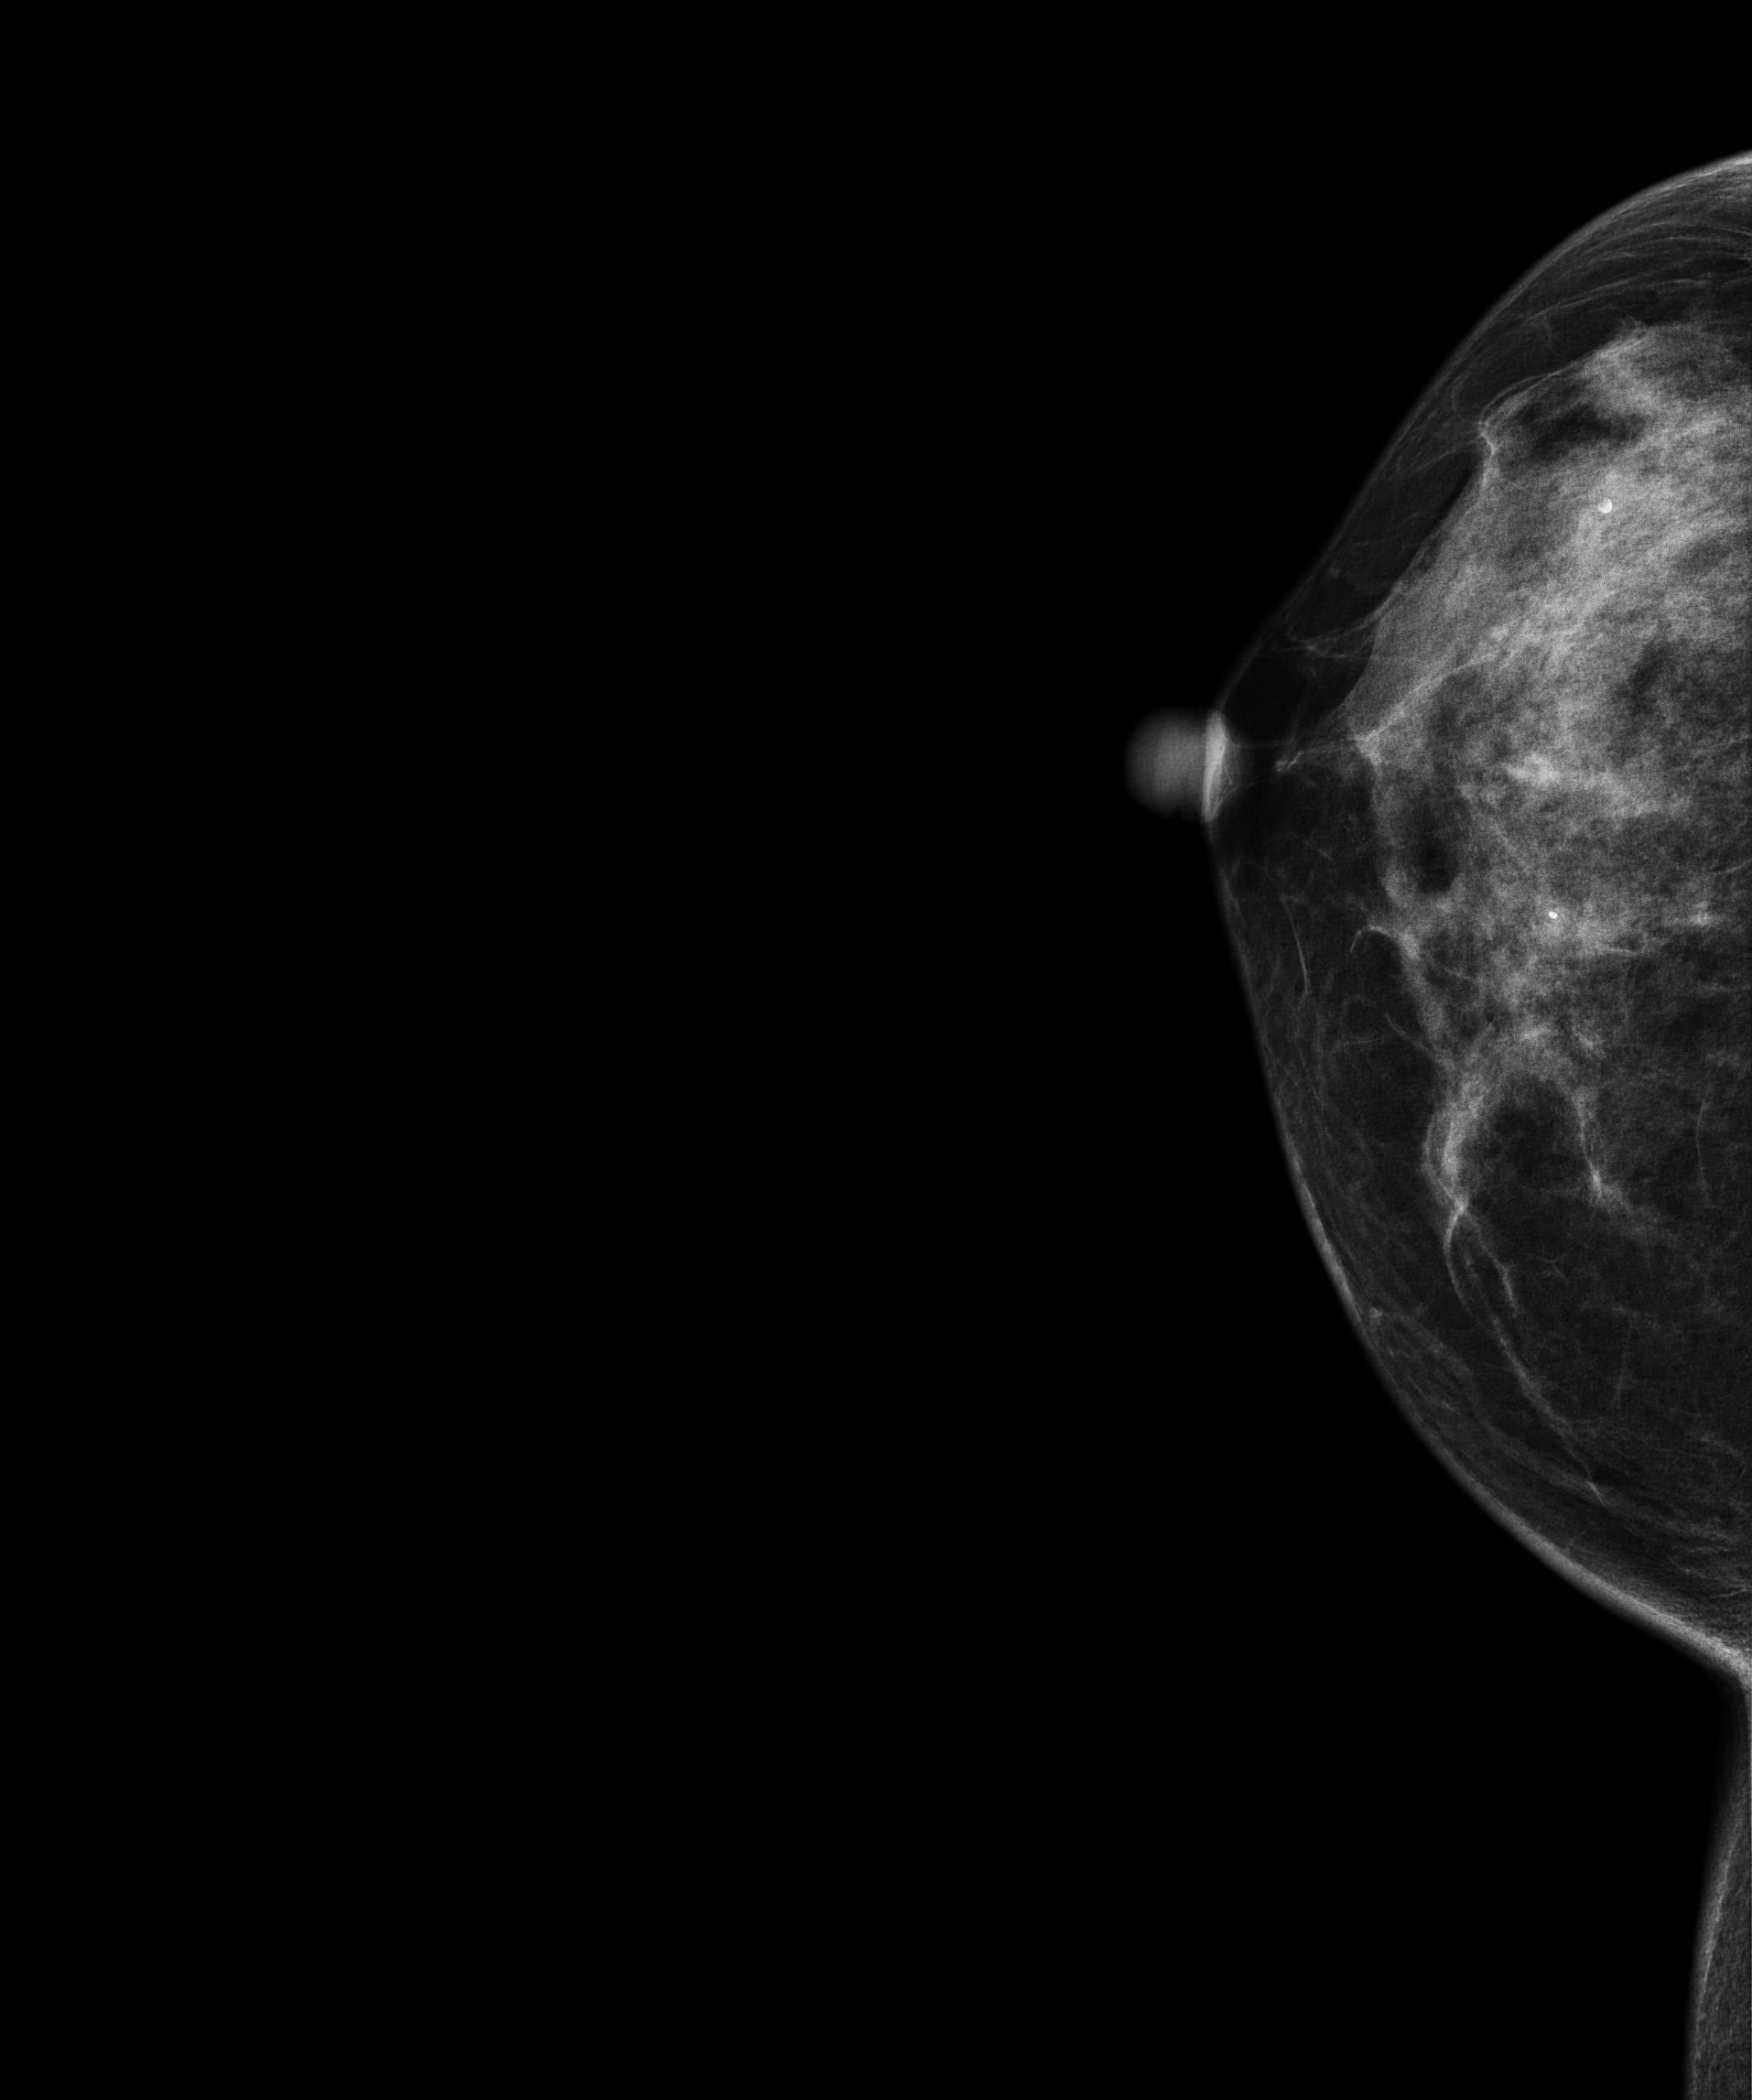
Cranio-caudal mammogram of the left breast. 37-year-old patient.
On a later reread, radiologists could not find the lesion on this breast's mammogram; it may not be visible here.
This breast has a mass and calcifications, biopsy-confirmed benign.